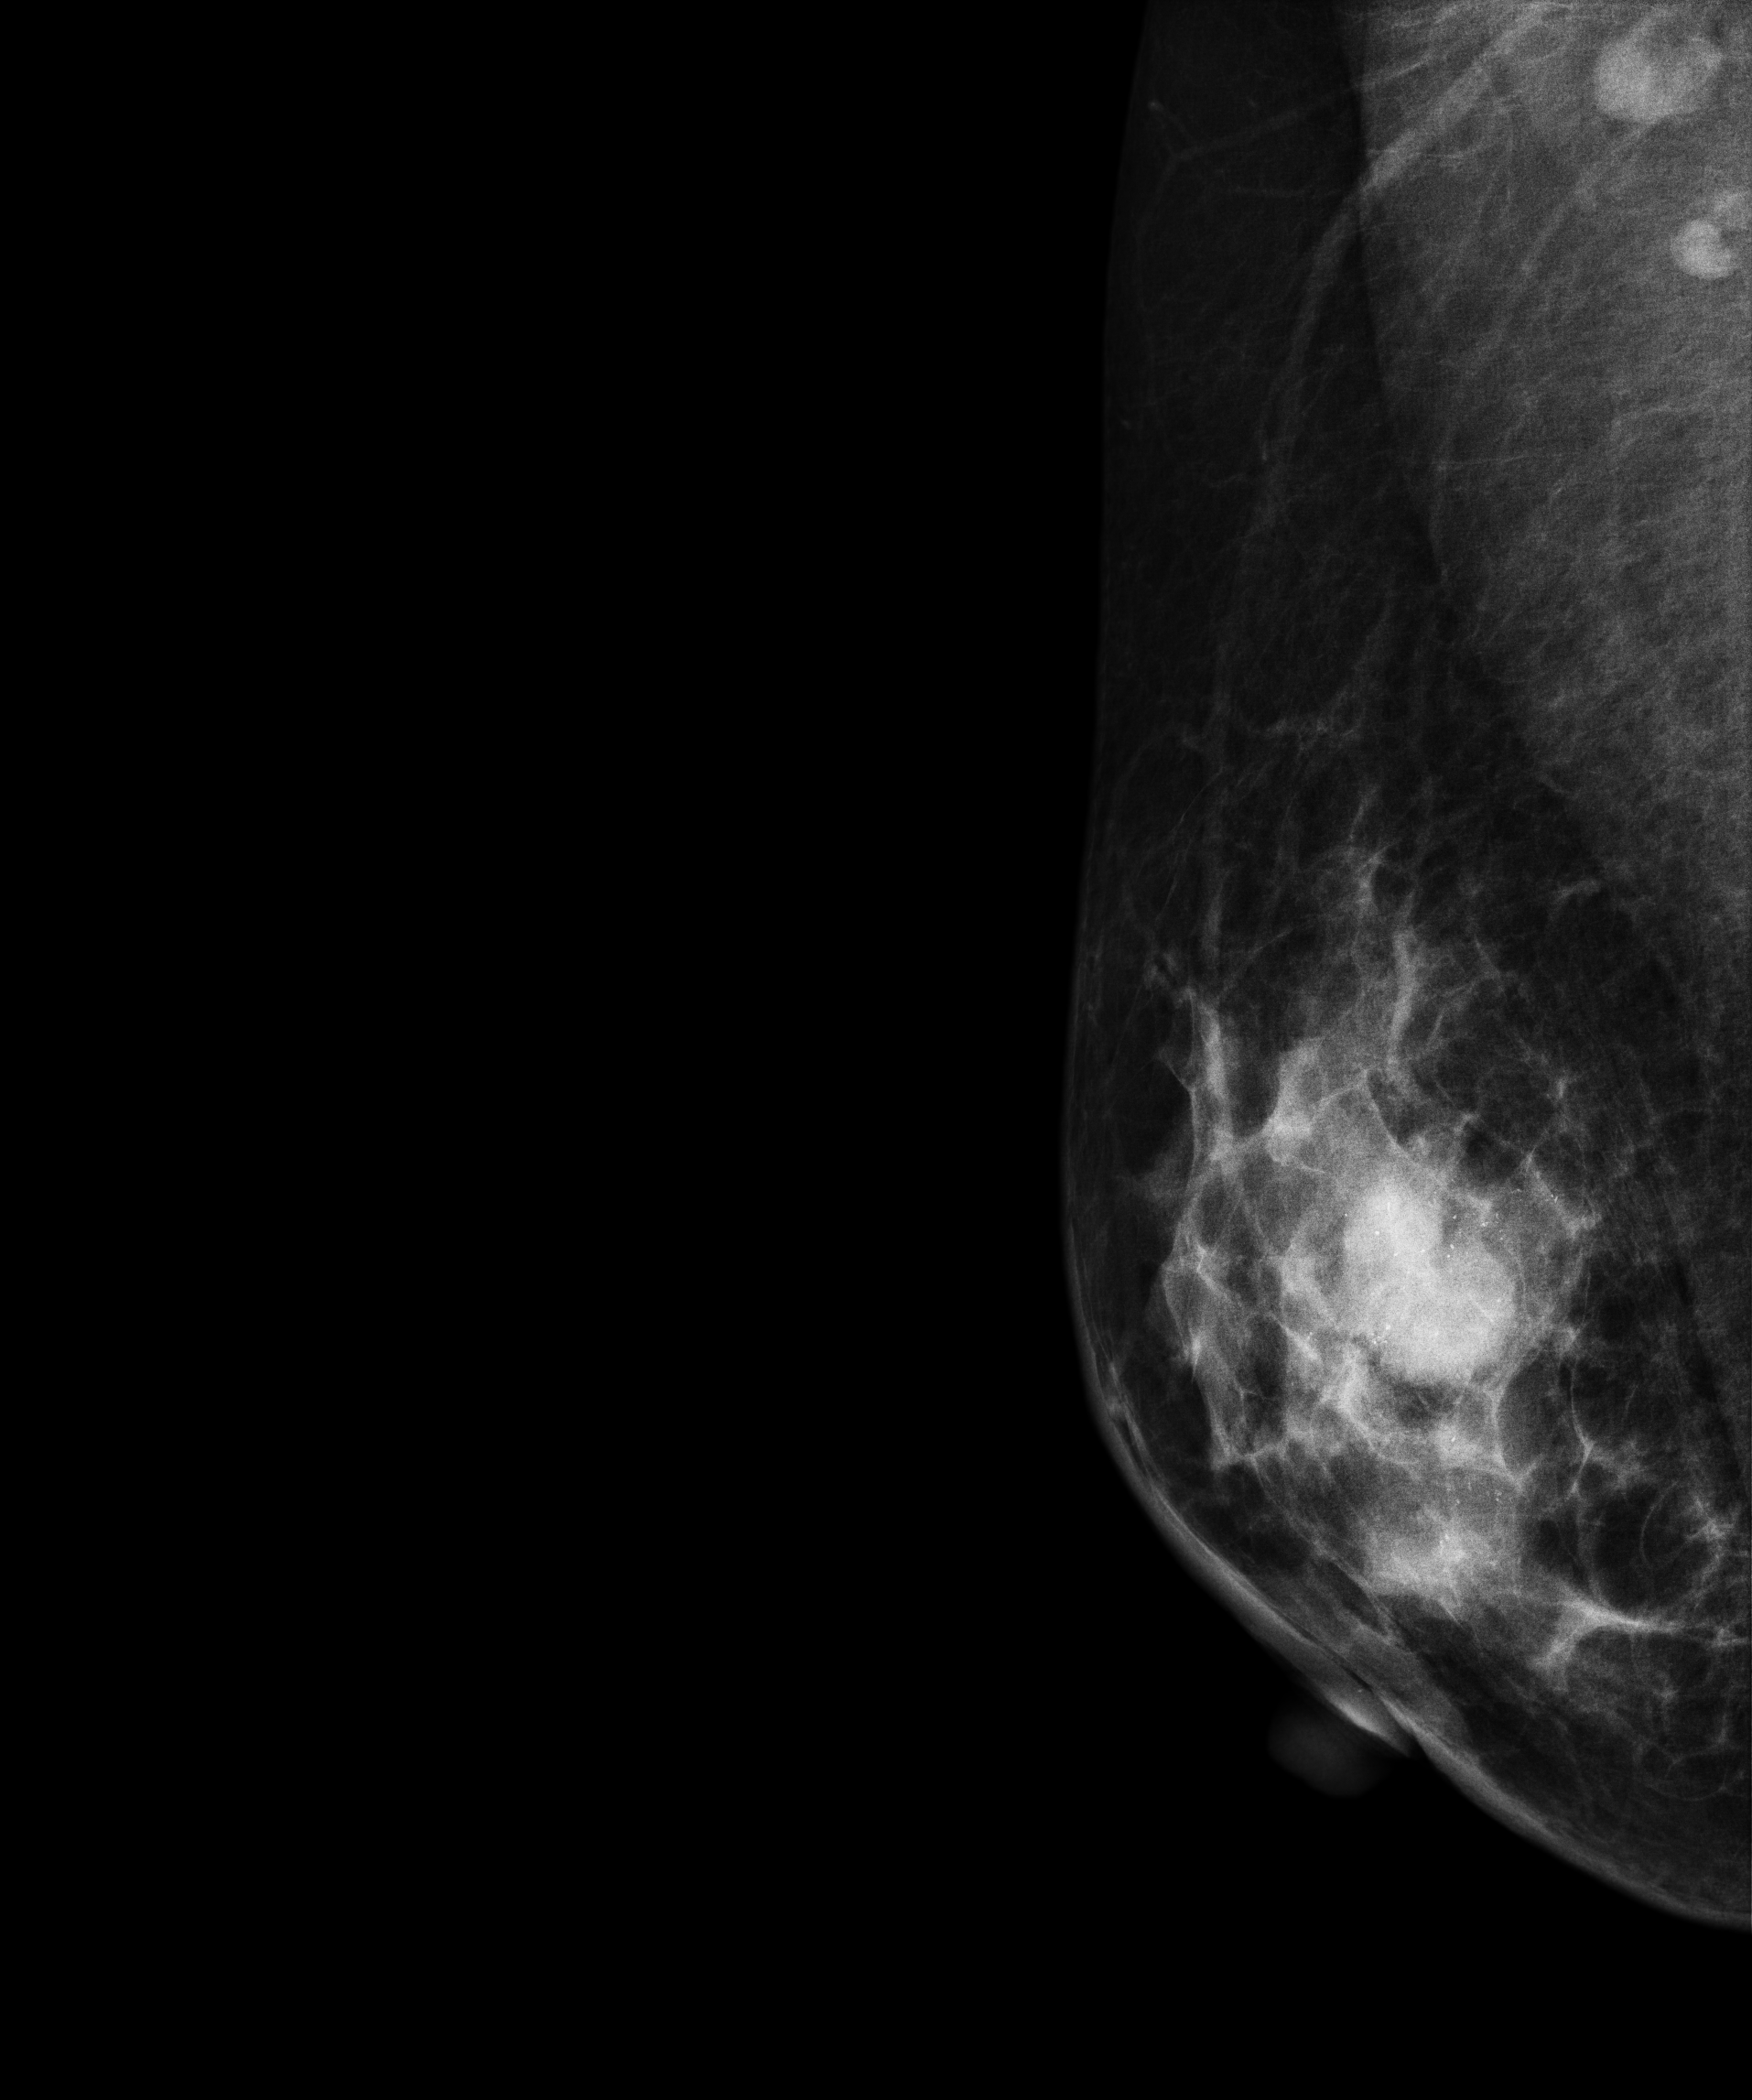
Digital mammography. Right breast, medio-lateral oblique projection. 36 y/o patient.
This breast has a mass and calcifications, histologically confirmed malignant. Molecular subtype: luminal B.